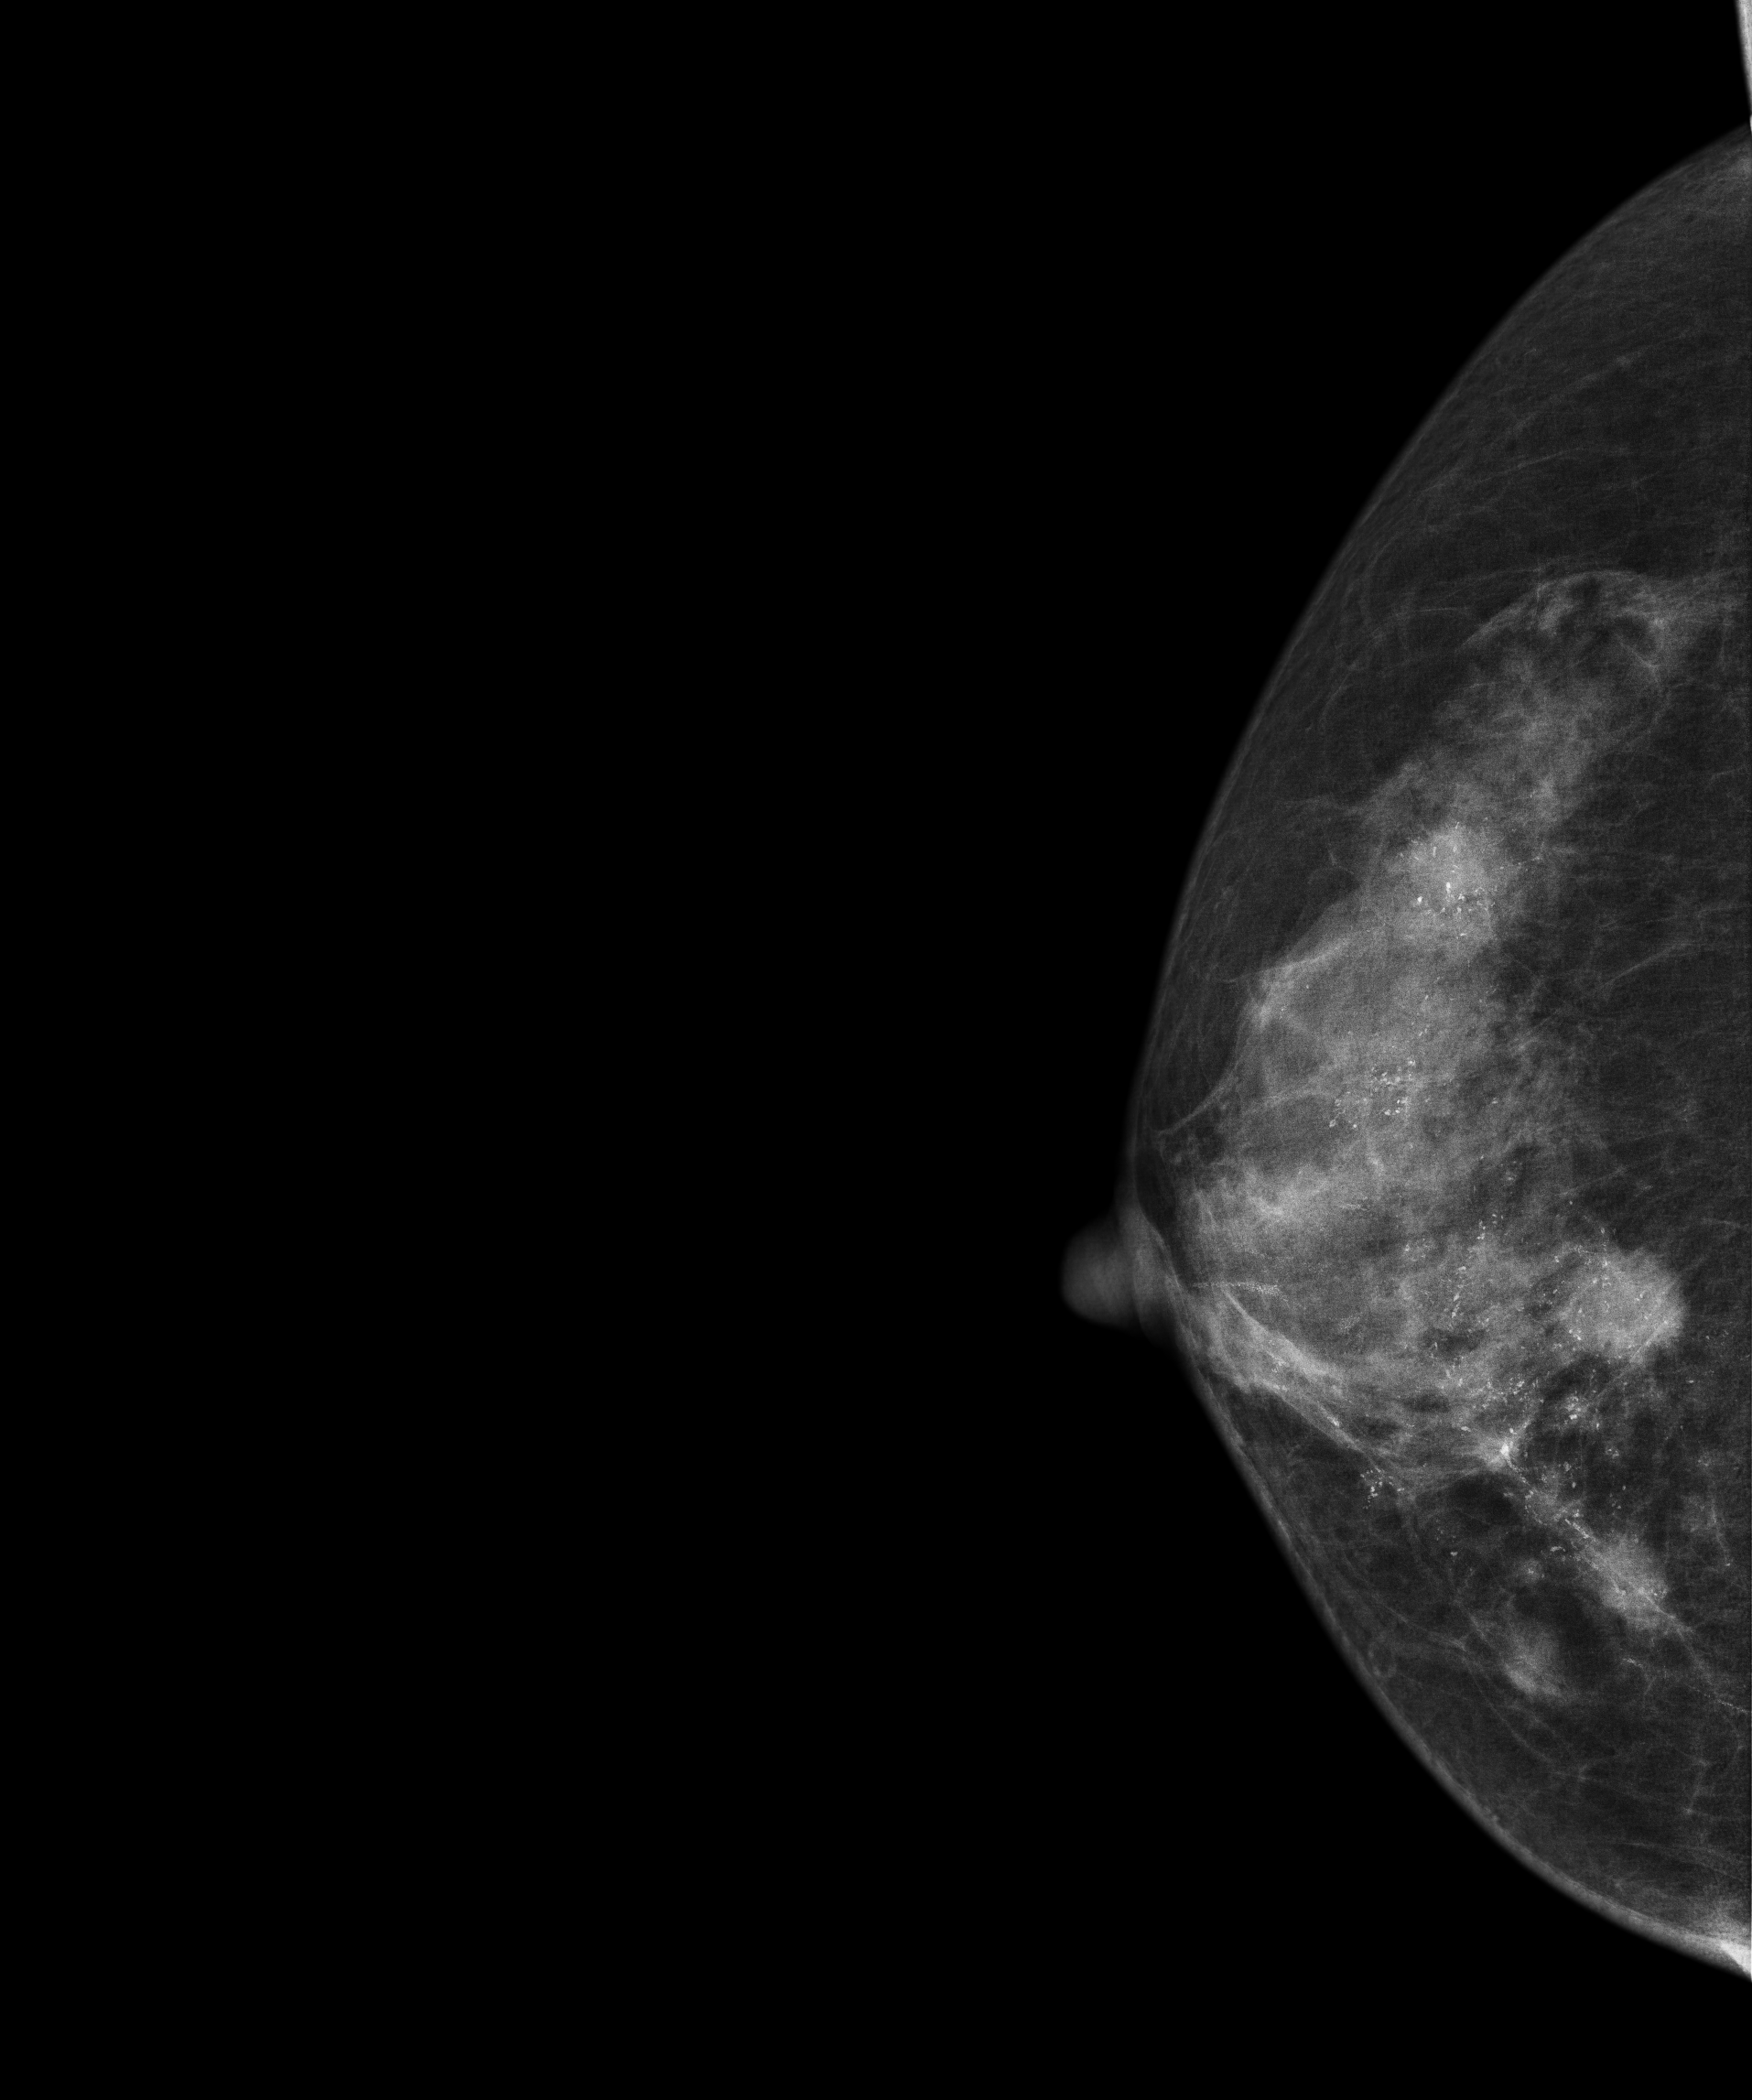
CC mammogram of the right breast. 57-year-old patient.
This breast has a mass and calcifications, biopsy-proven malignant. Molecular subtype: luminal B.